Left-breast mammogram, medio-lateral oblique. 44-year-old patient.
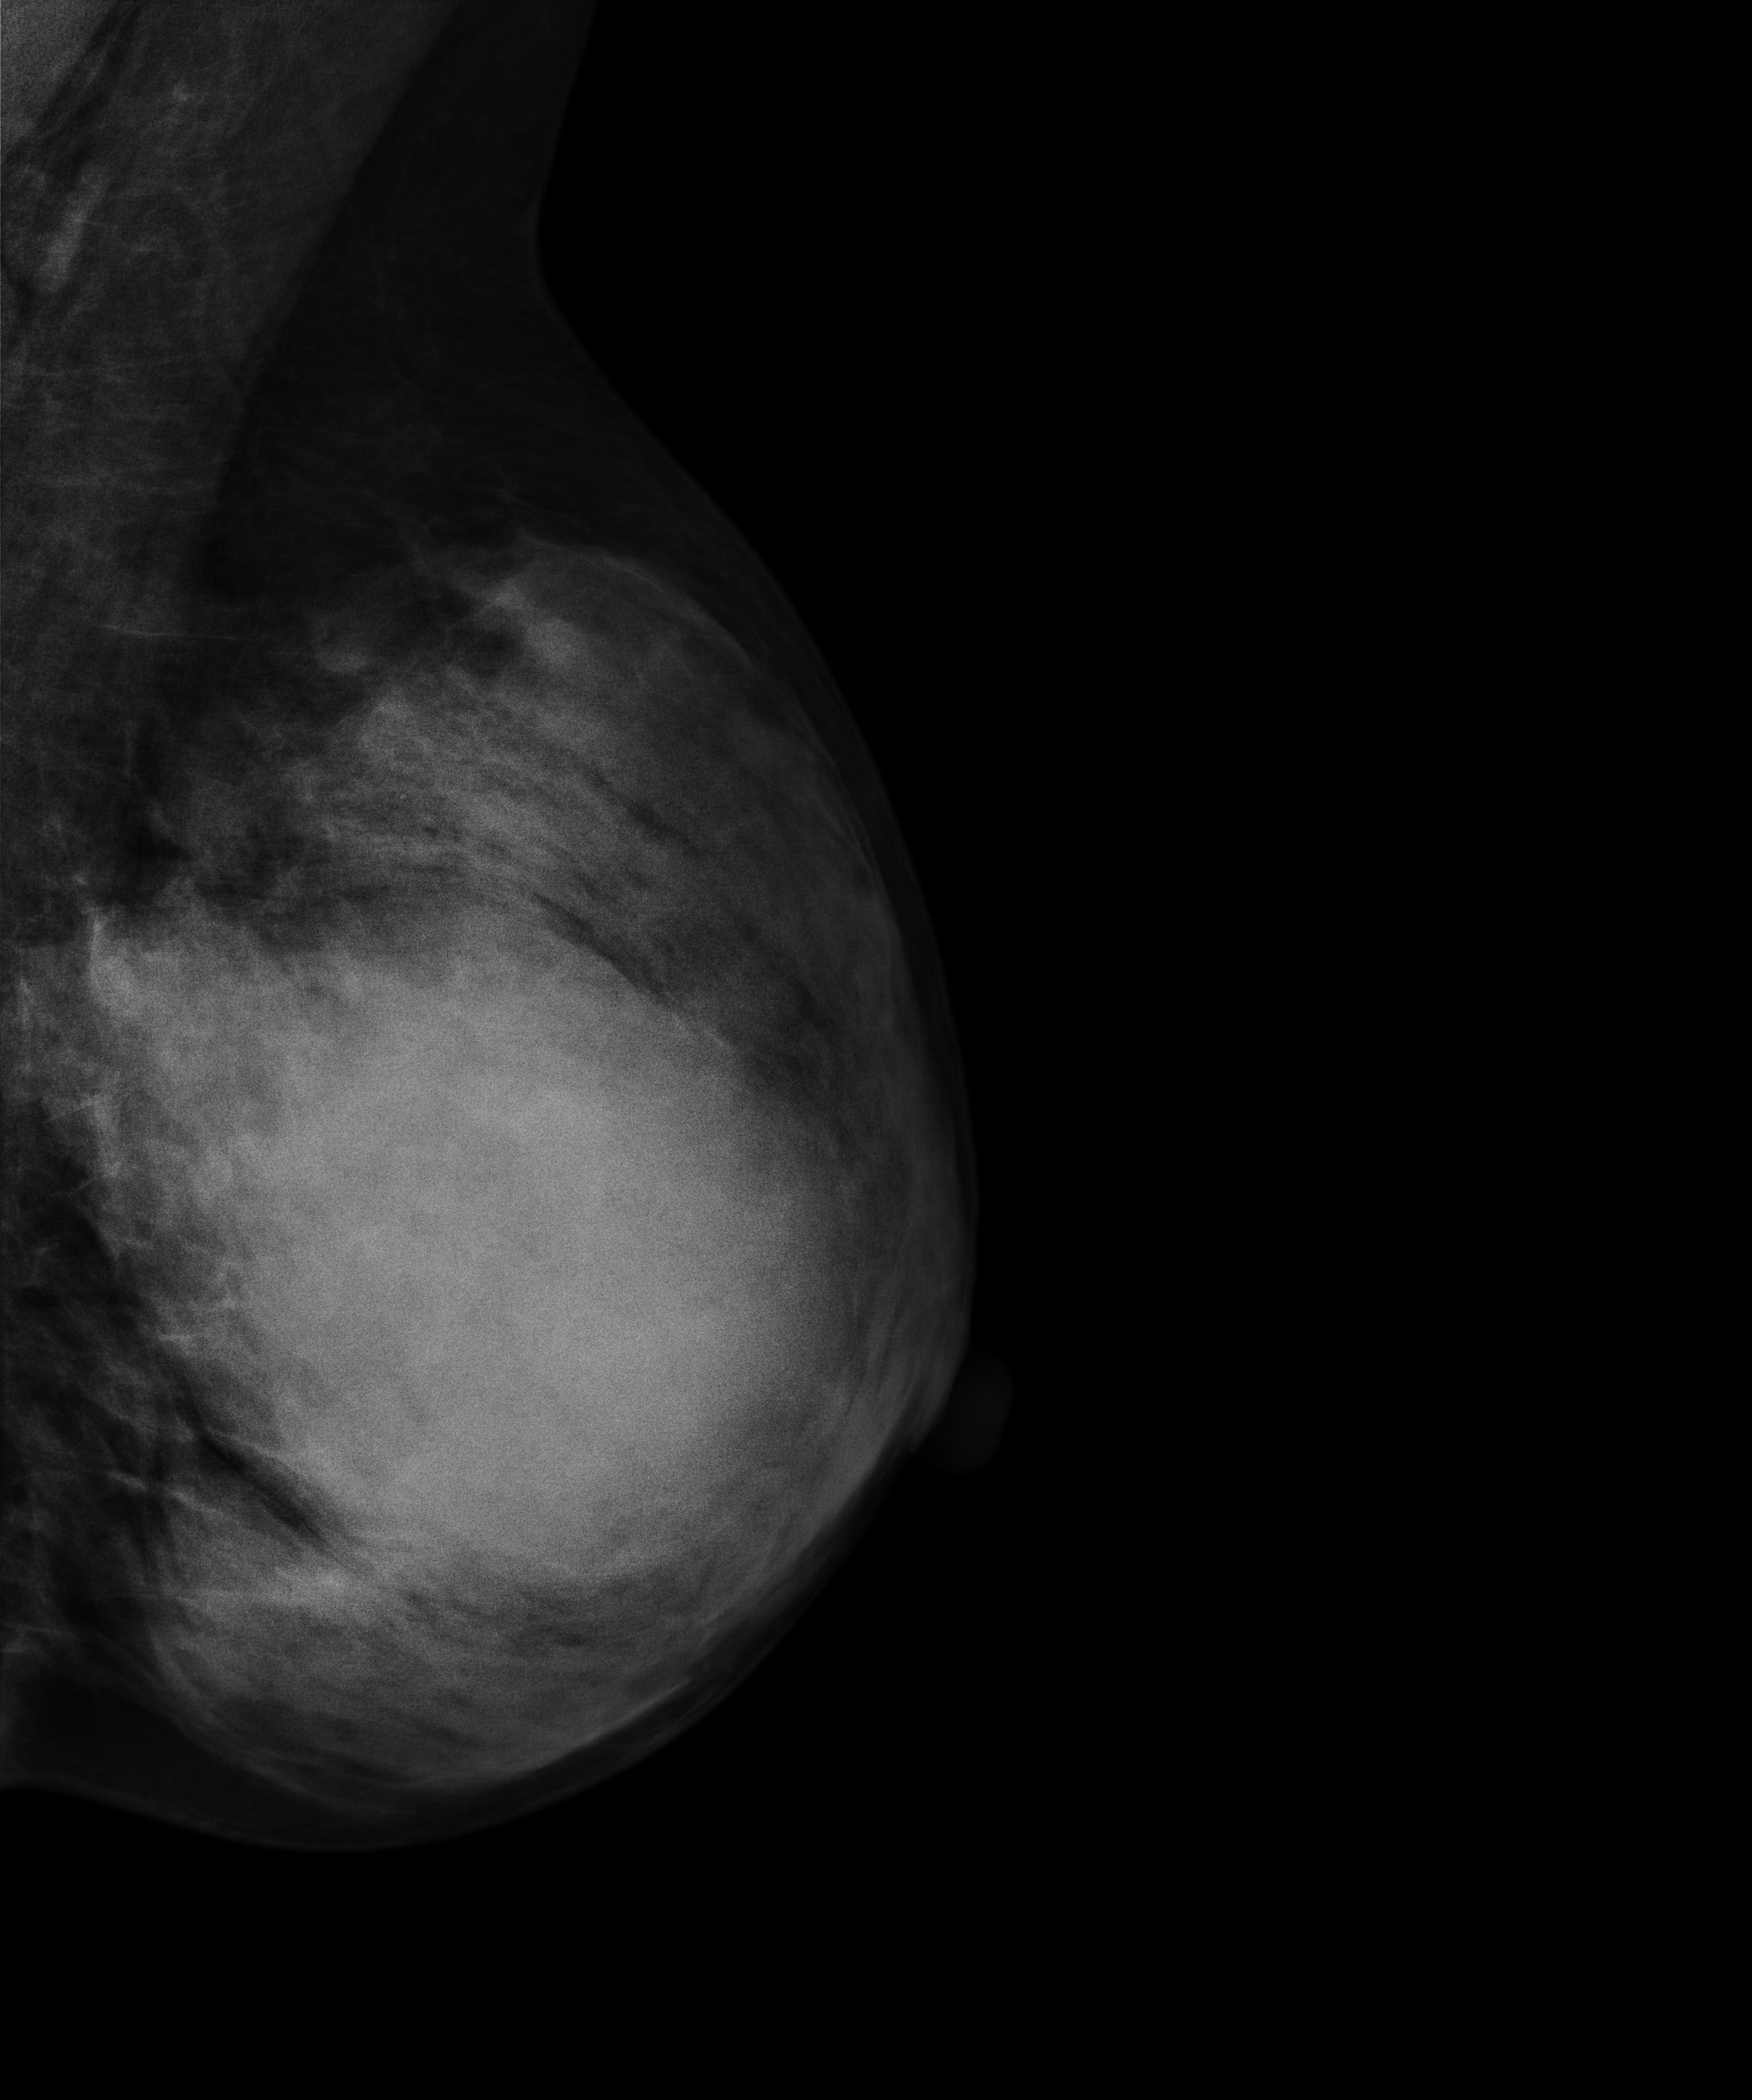
This breast has a mass, histologically confirmed malignant. Molecular subtype: luminal A.